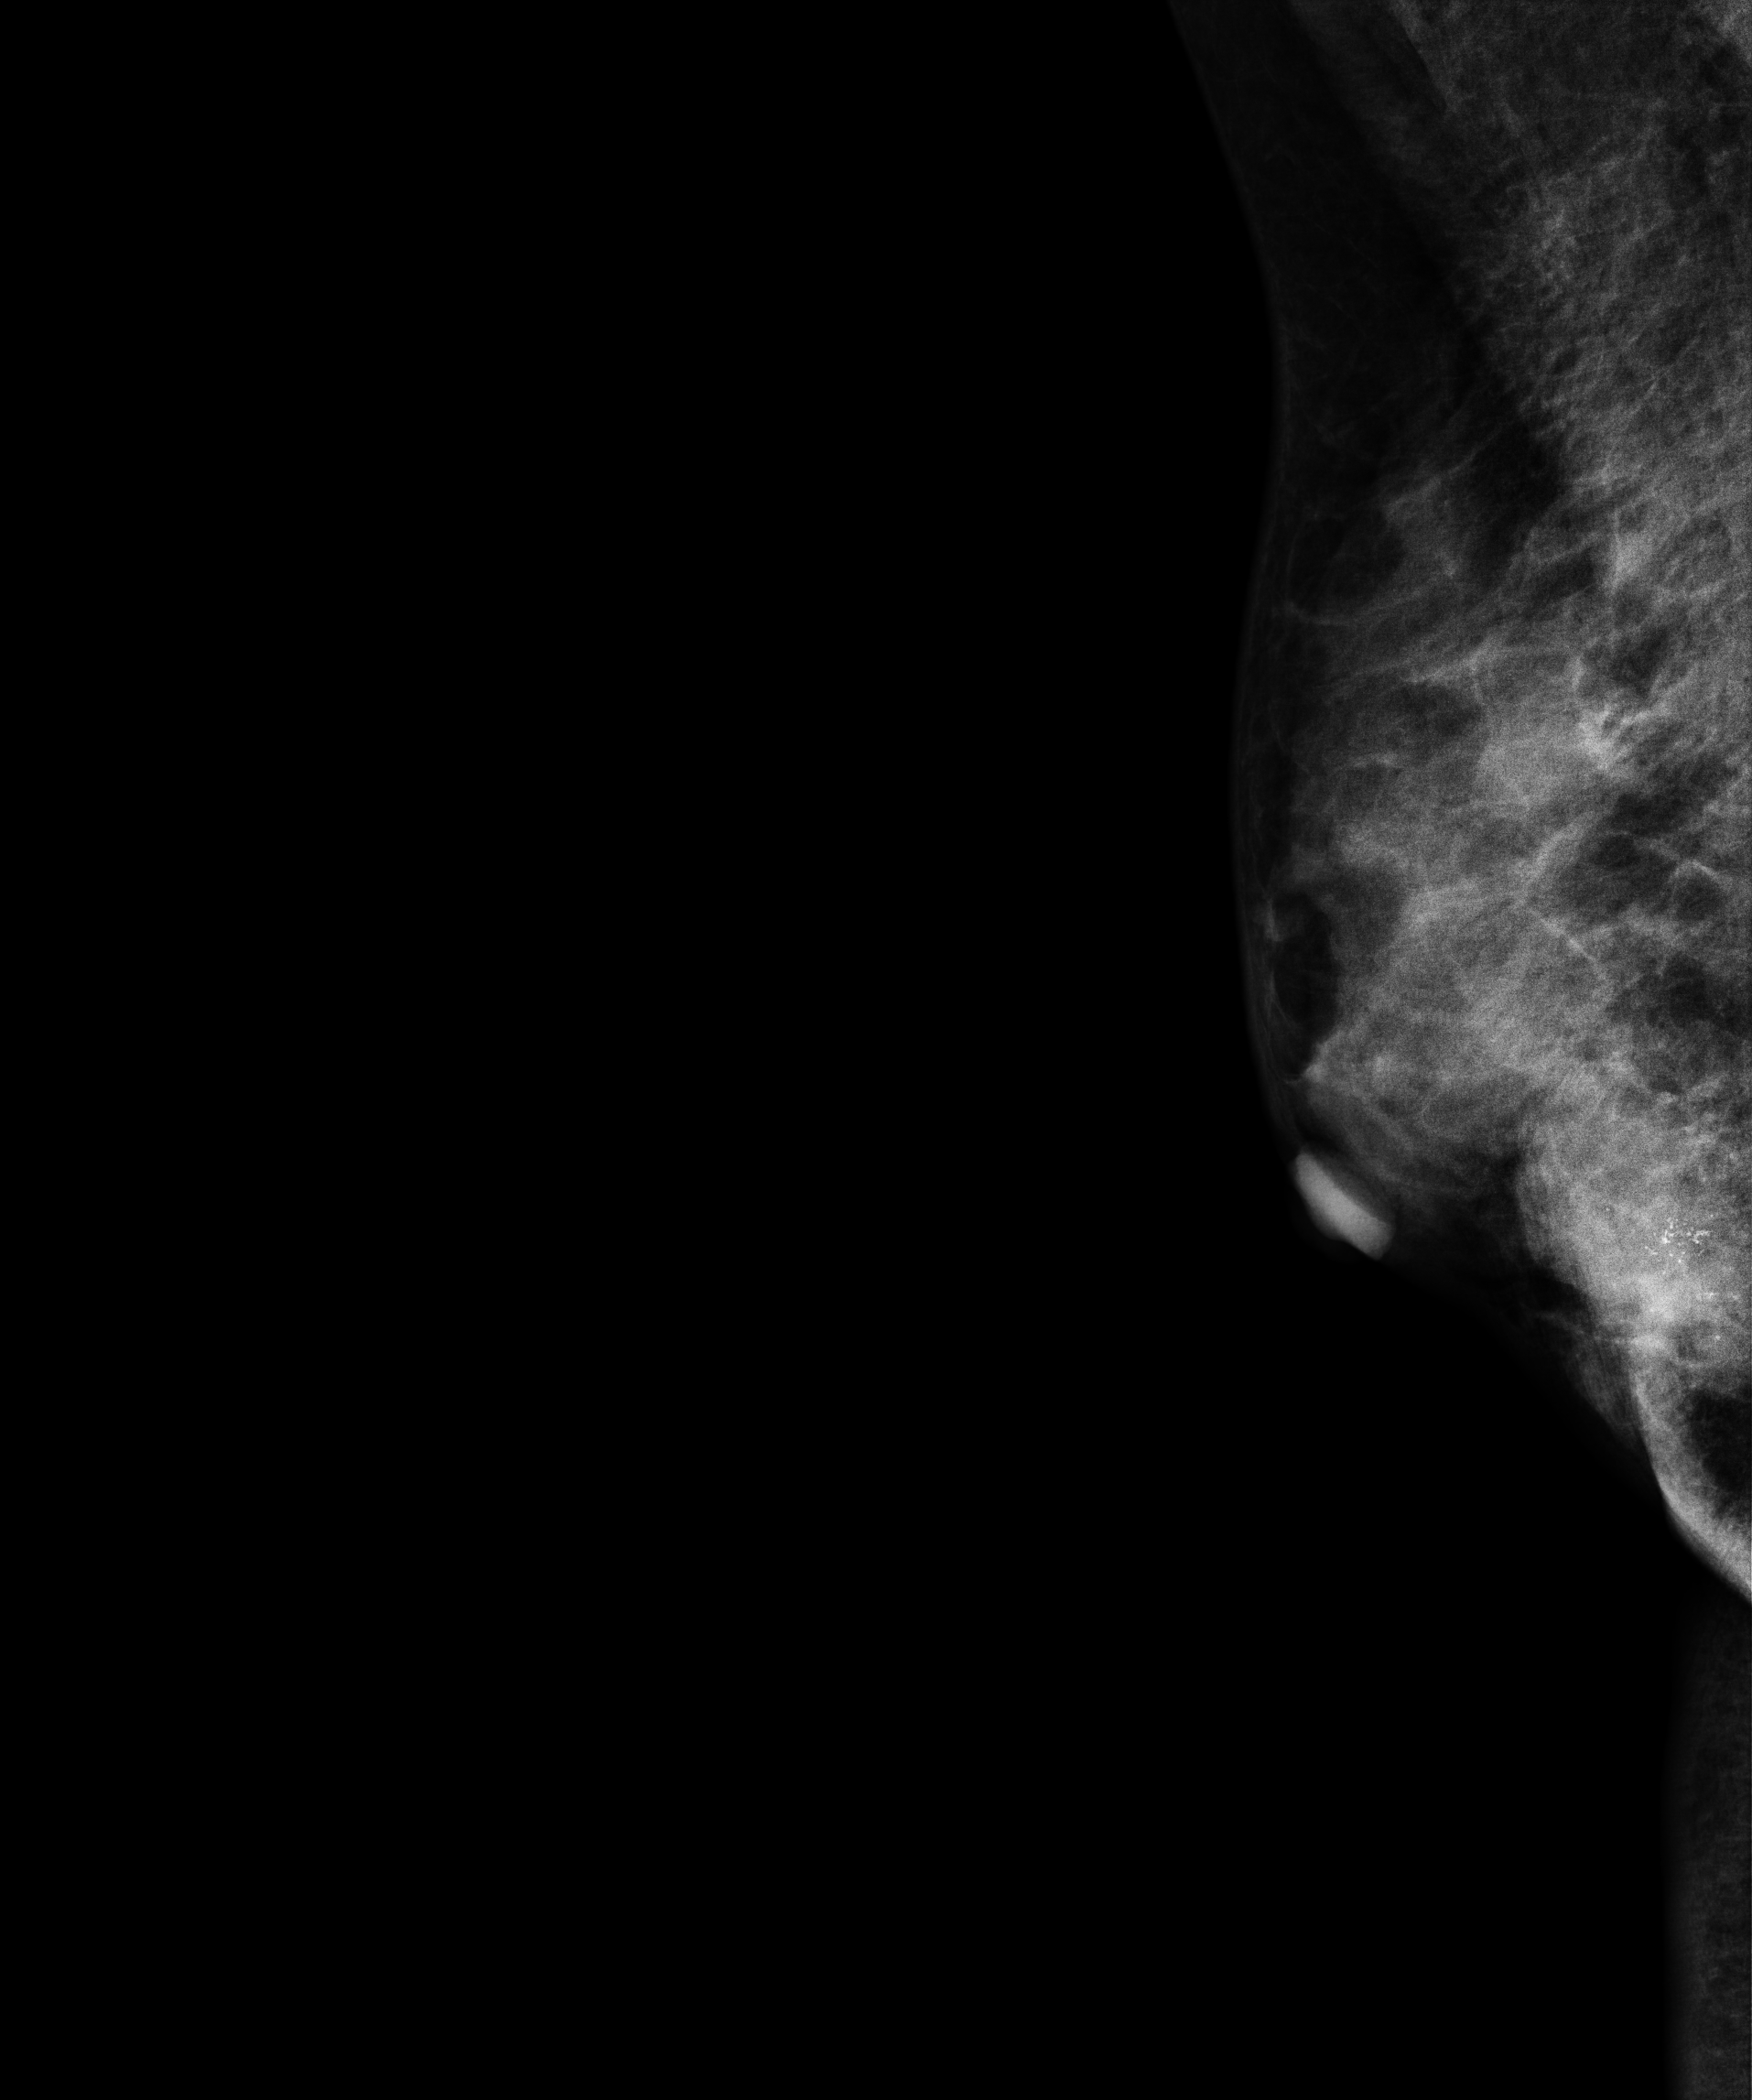
Mammogram, right breast, medio-lateral oblique view. Patient age 42.
This breast has a mass and calcifications, biopsy-confirmed malignant. Molecular subtype: luminal B.